Digital mammography. Left breast, CC projection. 40 y/o patient.
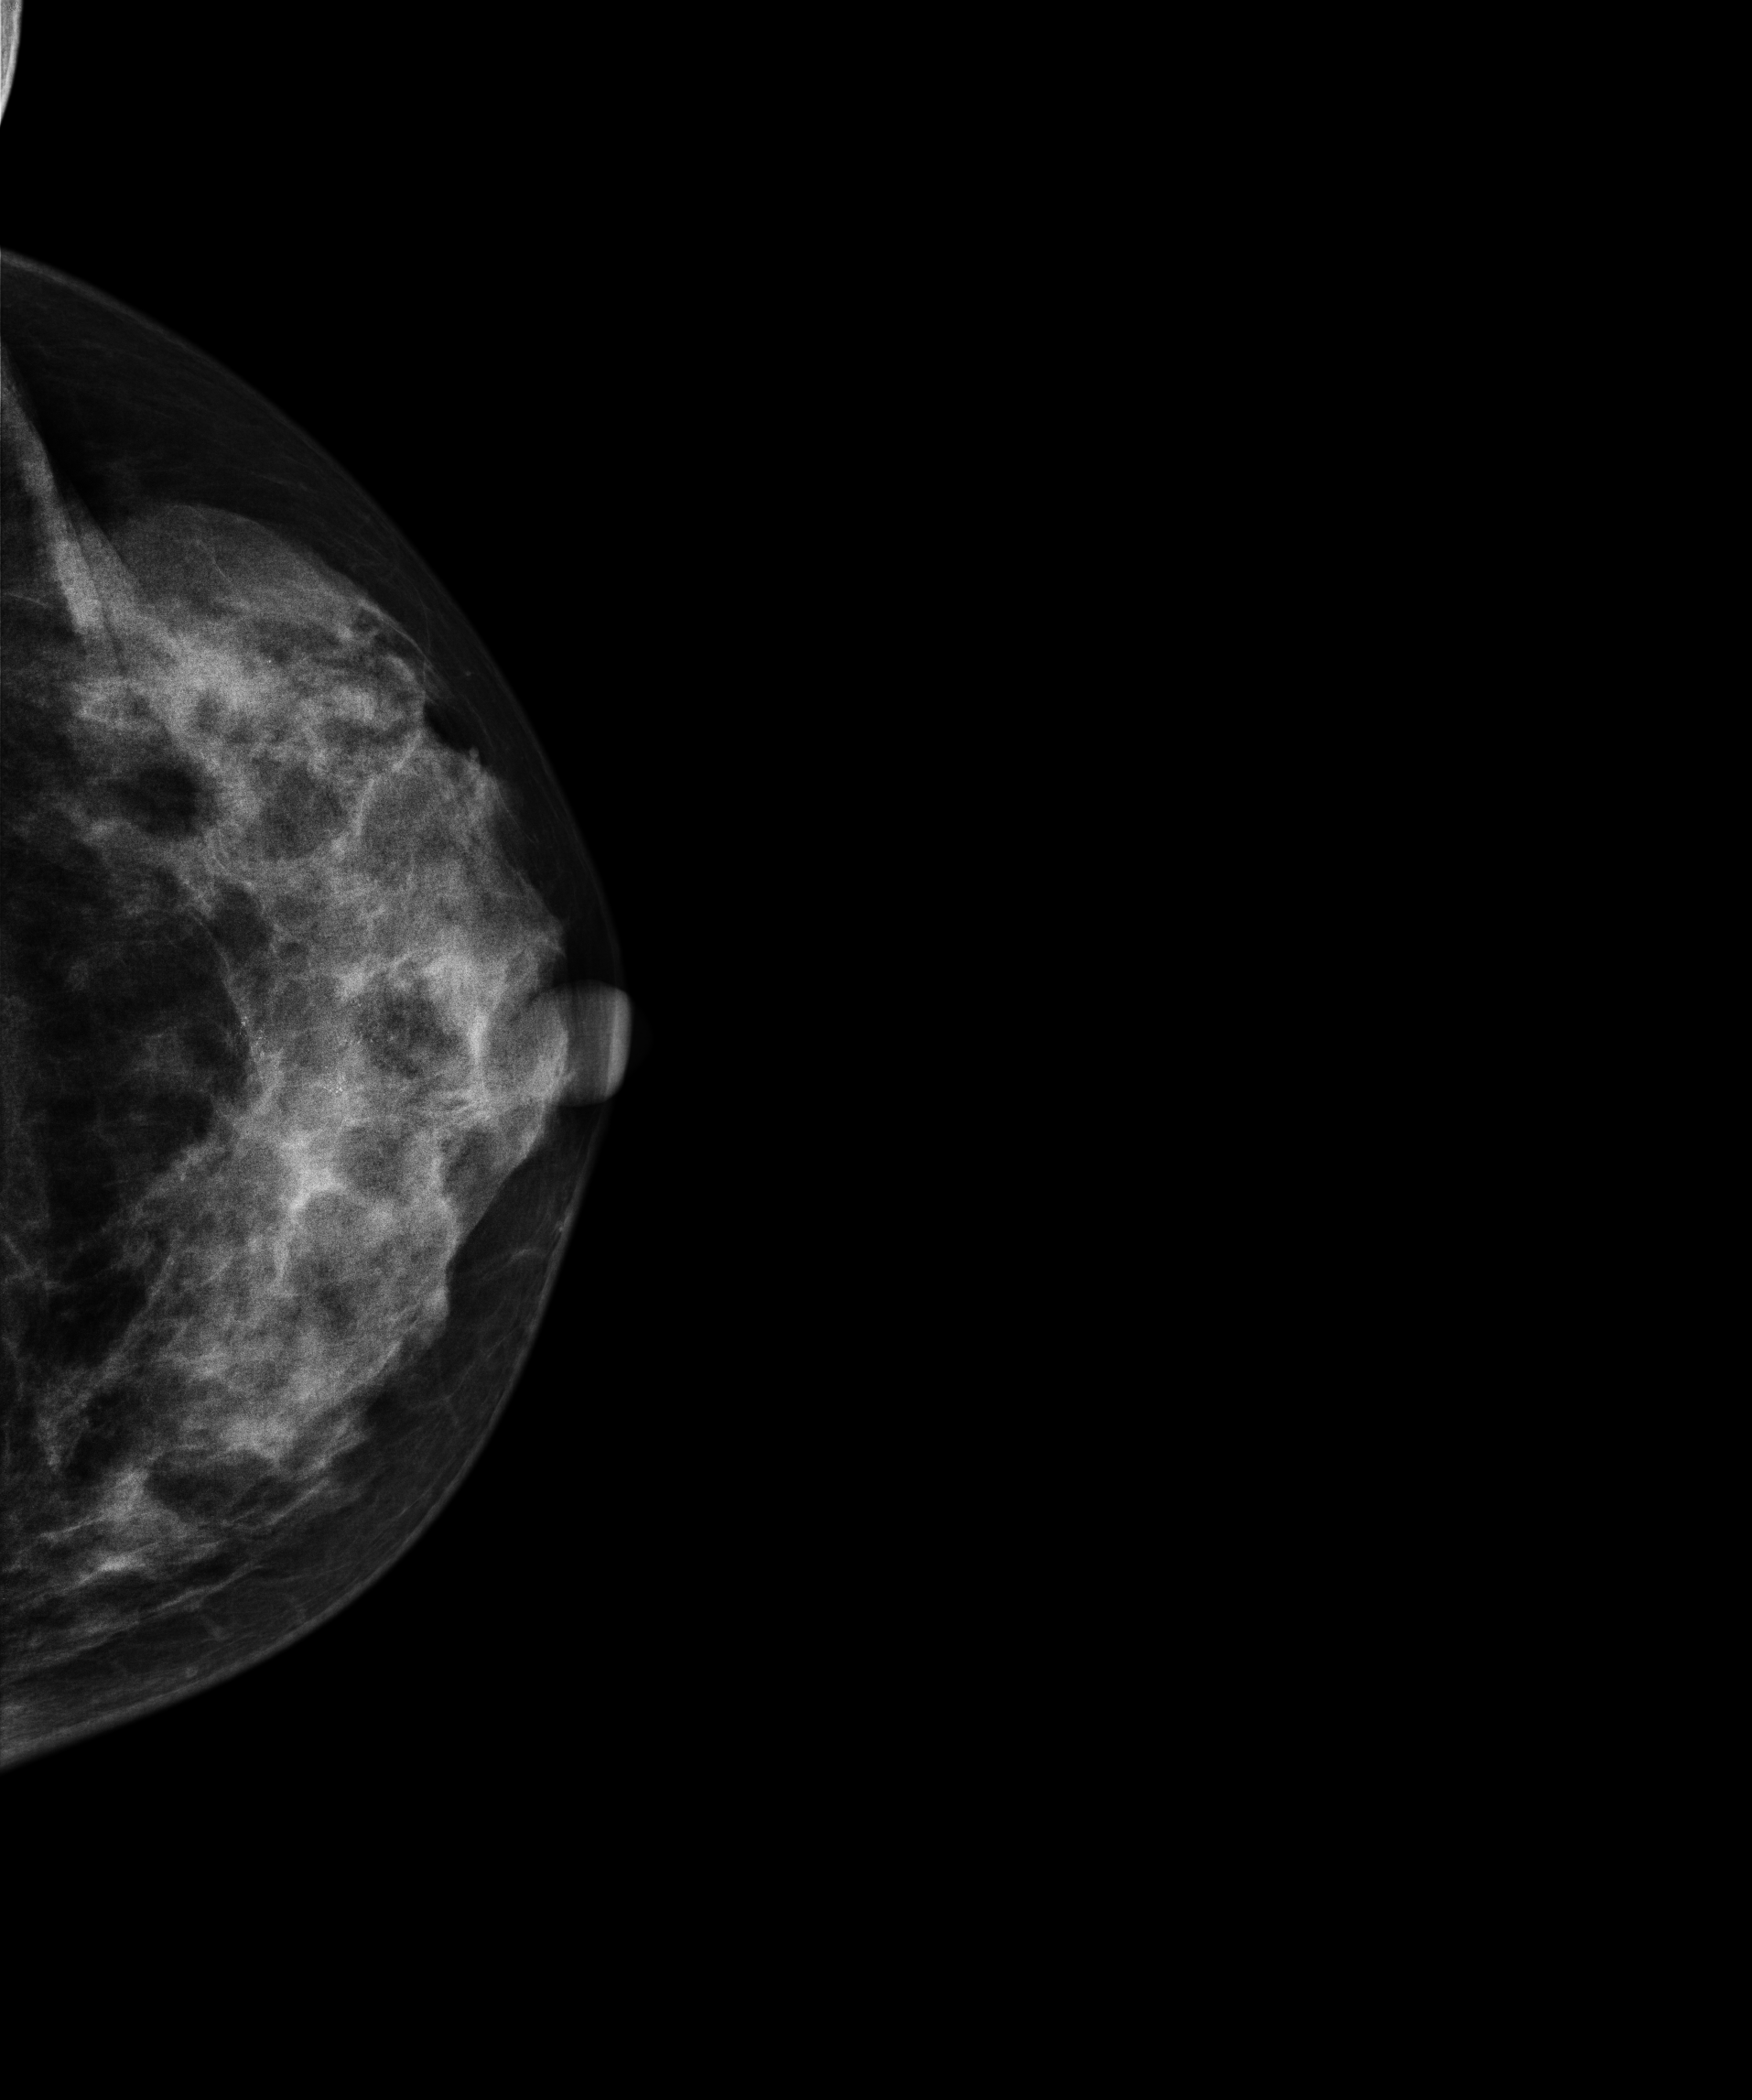
This breast has calcifications, biopsy-confirmed malignant. Molecular subtype: luminal A.